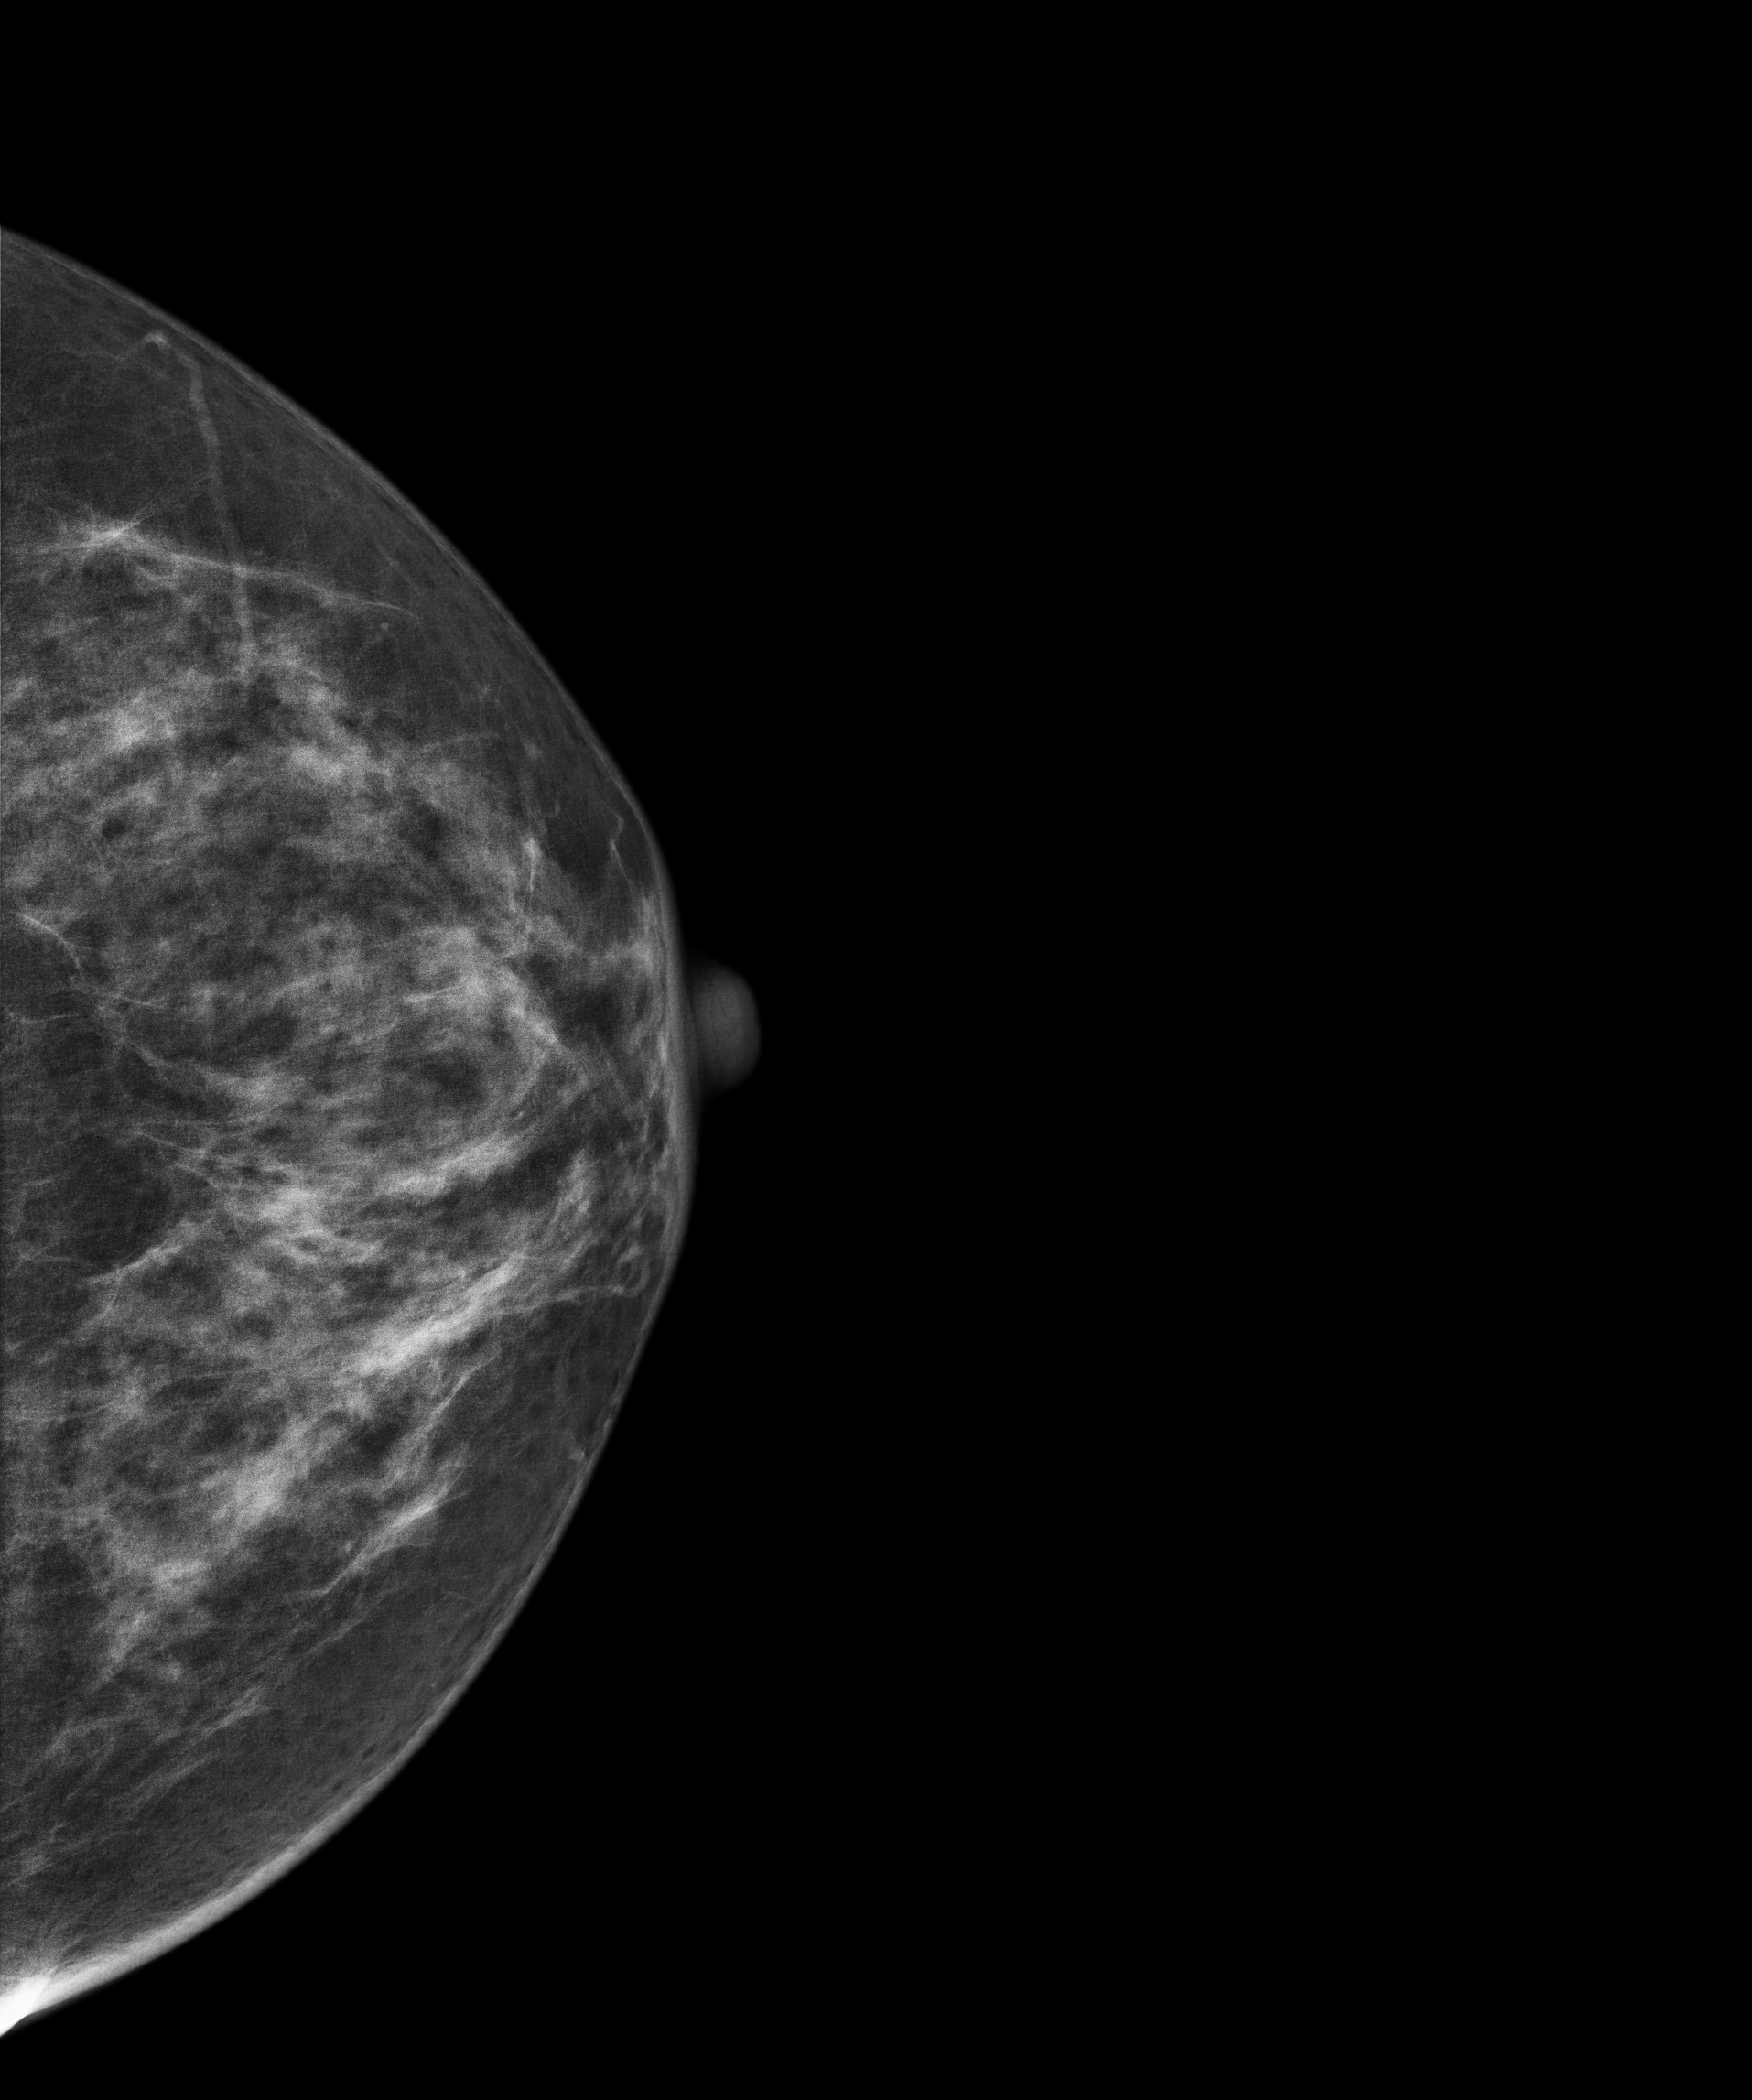
Left-breast mammogram, cranio-caudal. Patient age 53.
Contralateral breast — no documented abnormality on this side.